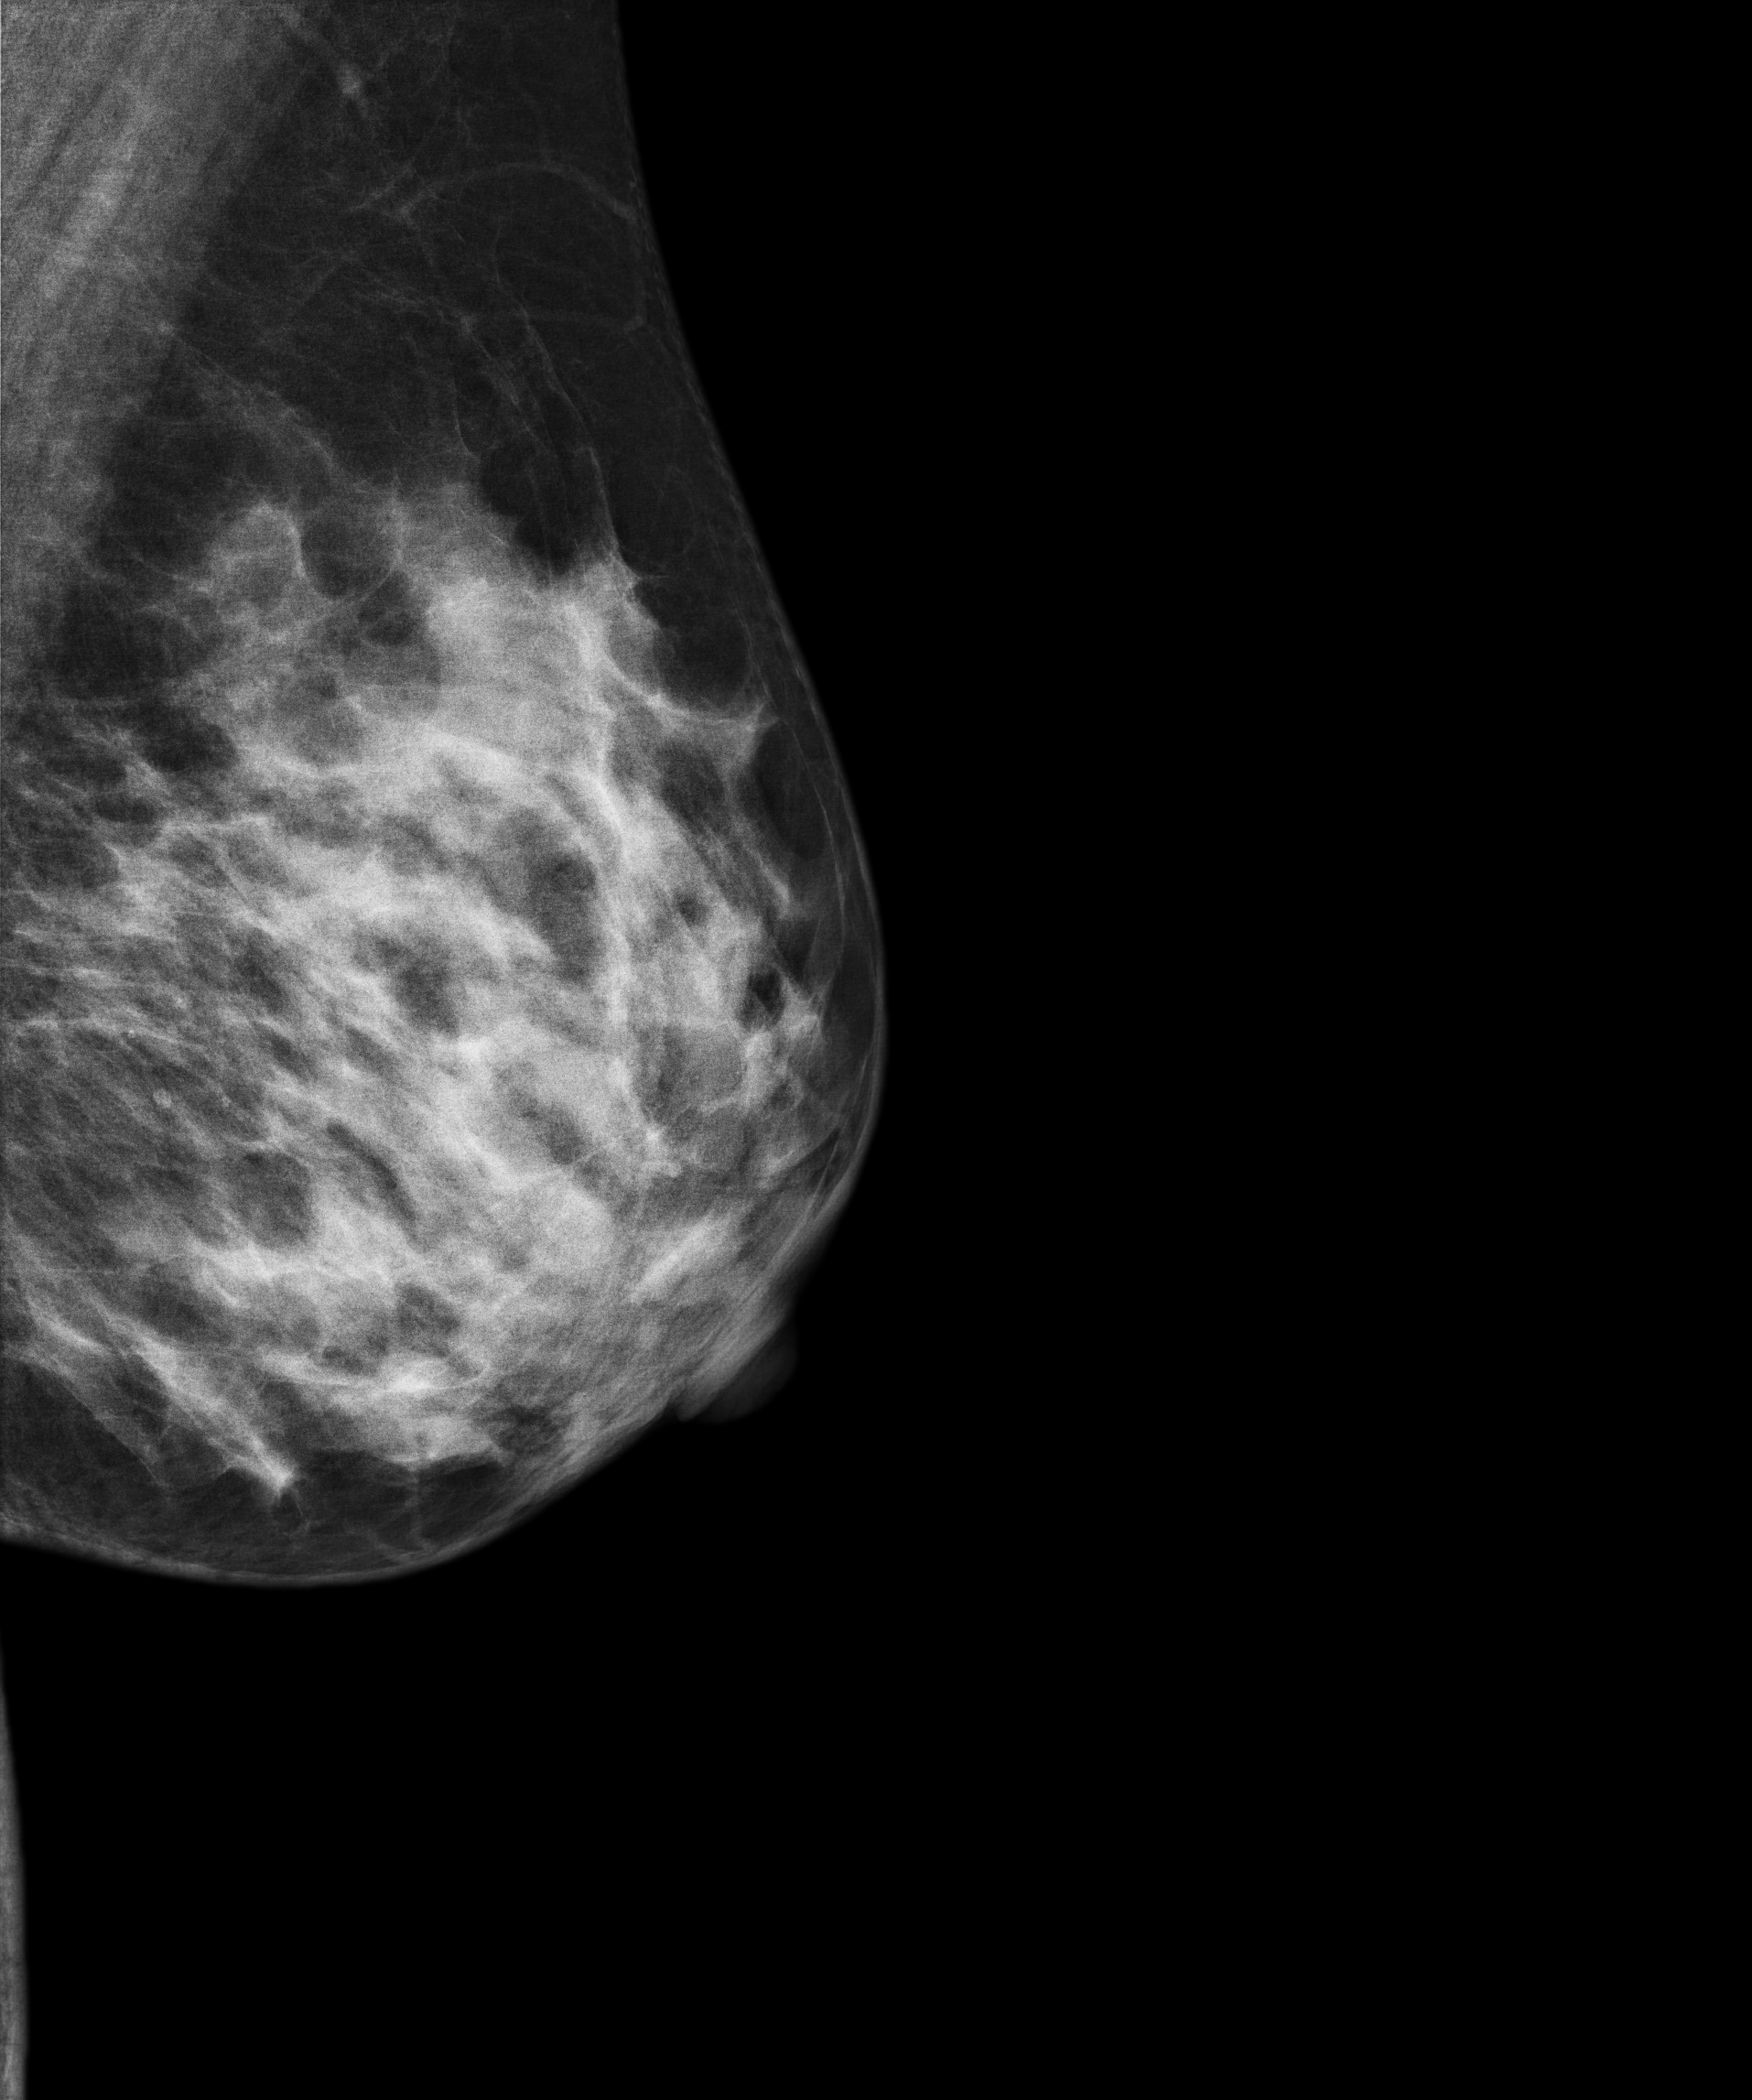
Medio-lateral oblique mammogram of the left breast. 46 y/o patient.
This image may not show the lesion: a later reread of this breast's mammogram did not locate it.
This breast has a mass, histologically confirmed benign.